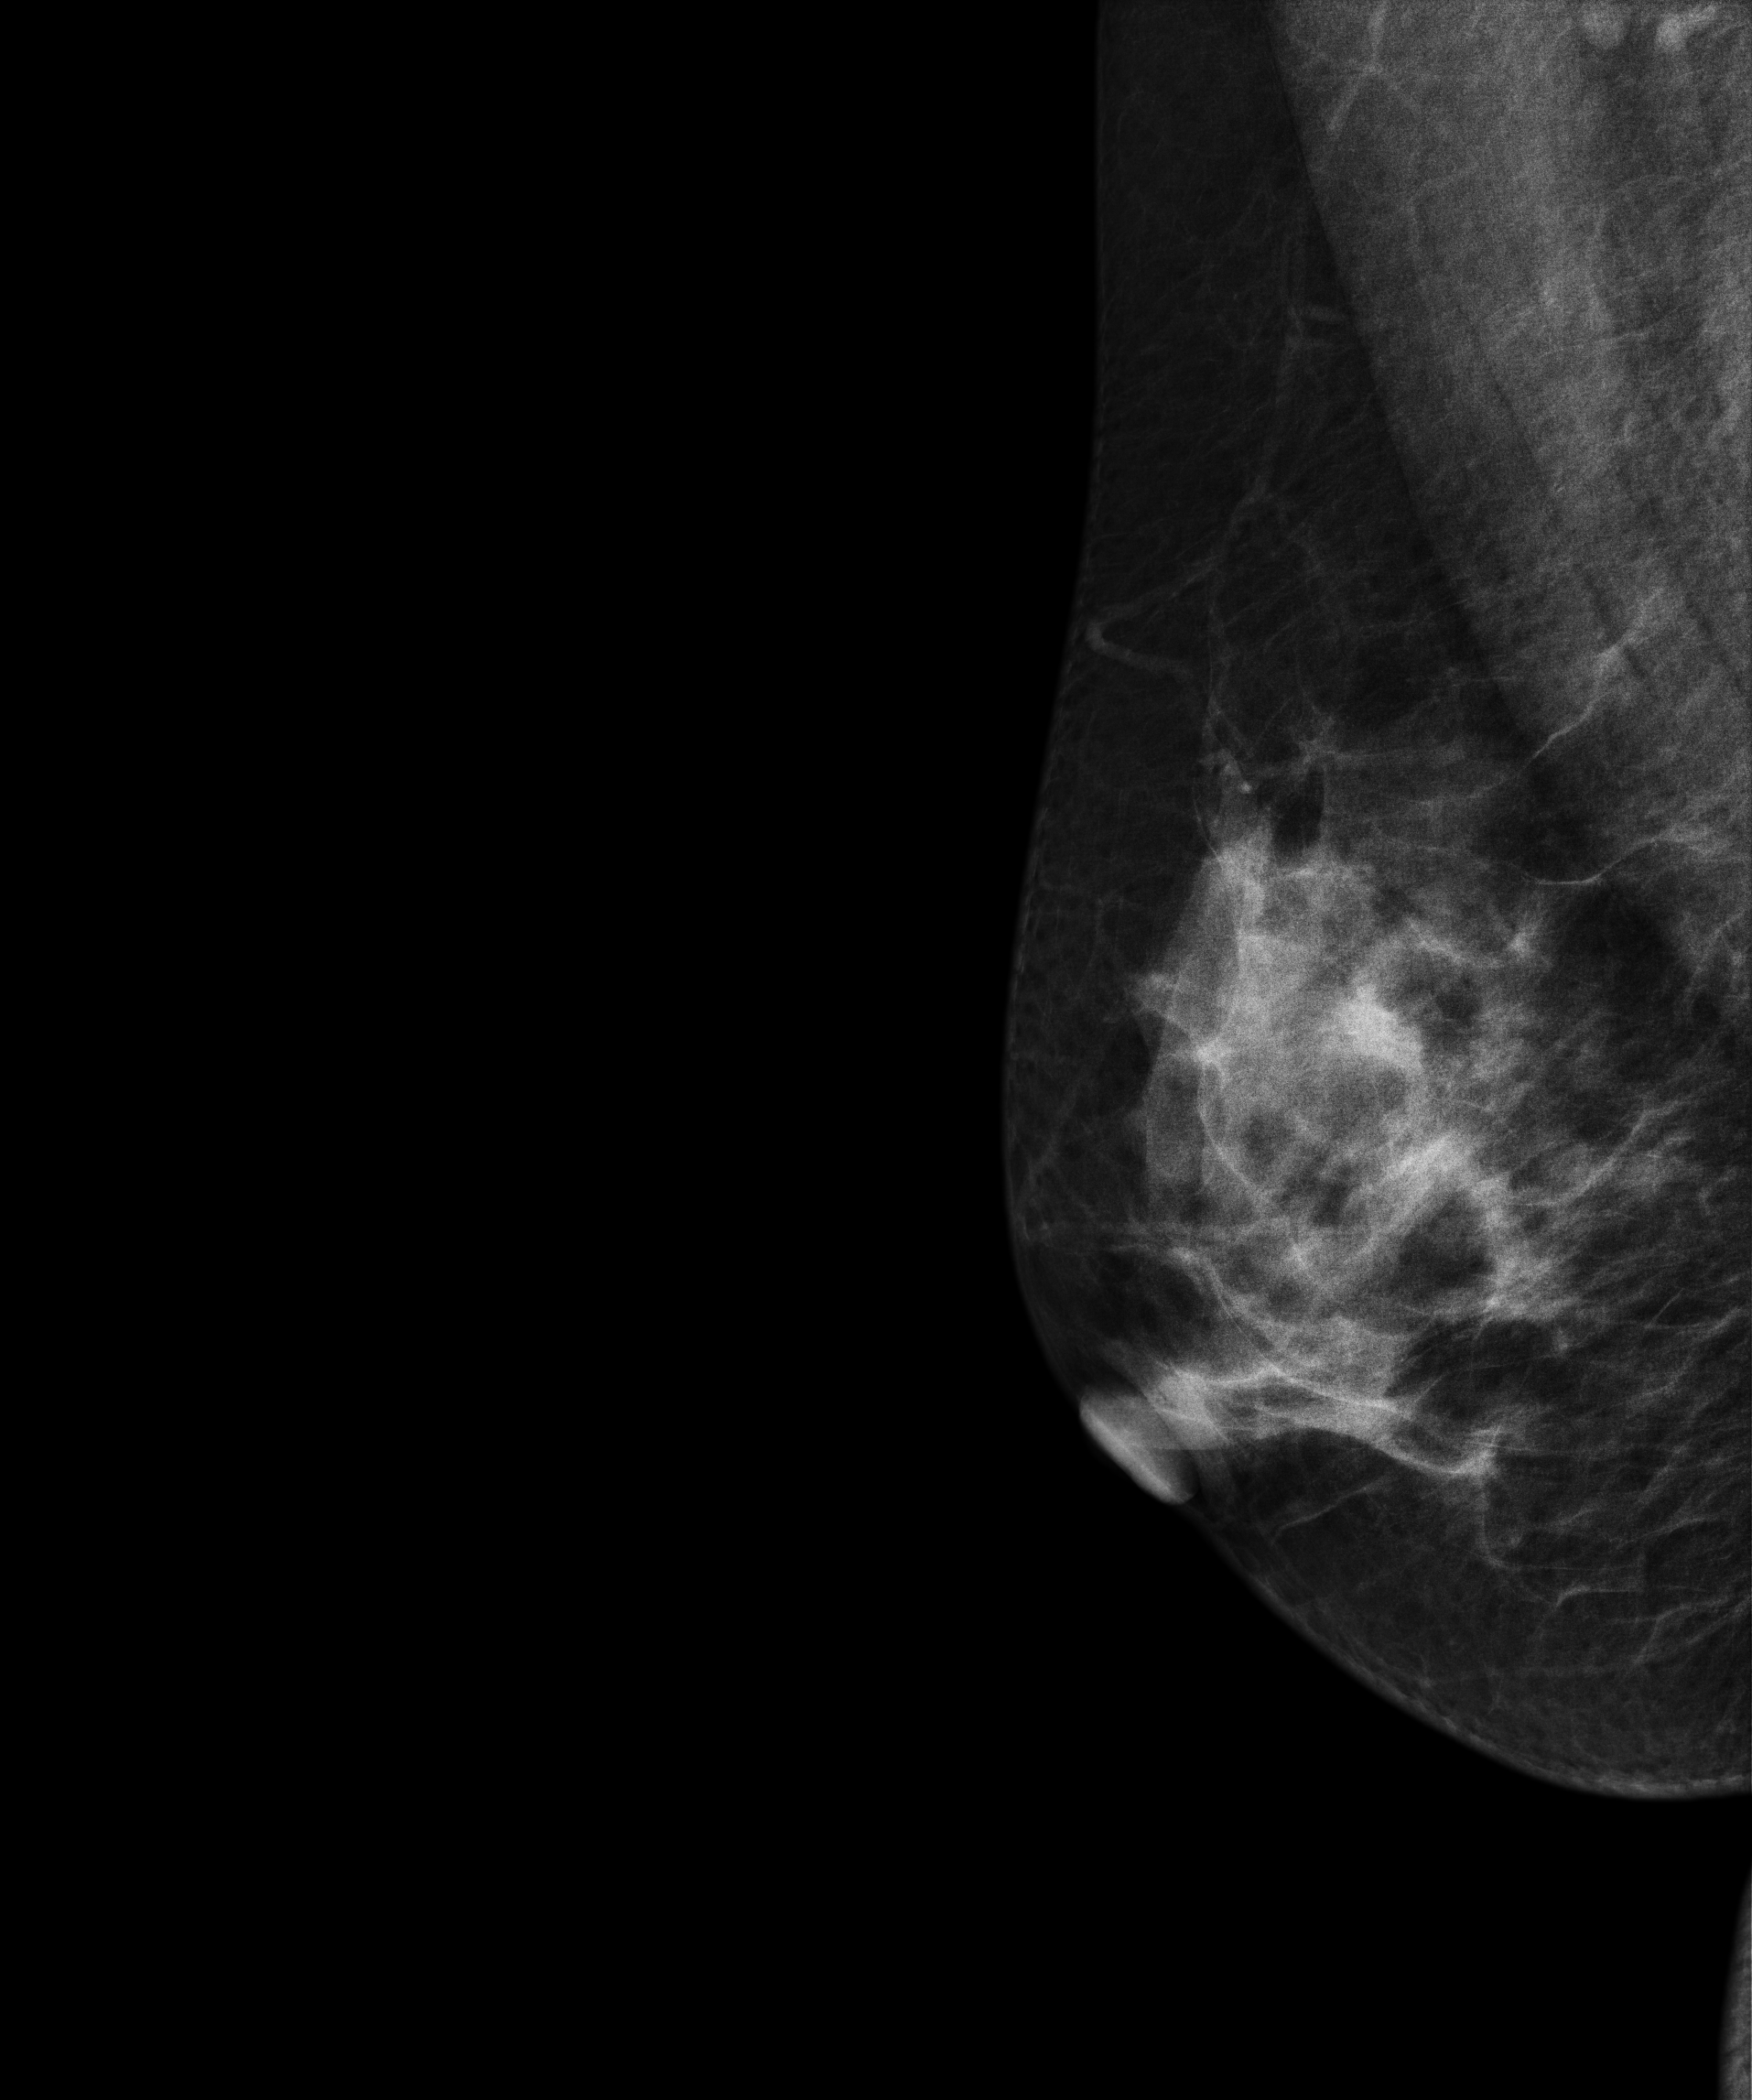
Right-breast mammogram, MLO. Patient age 40.
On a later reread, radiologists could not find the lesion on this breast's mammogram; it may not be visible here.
This breast has a mass, biopsy-proven benign.